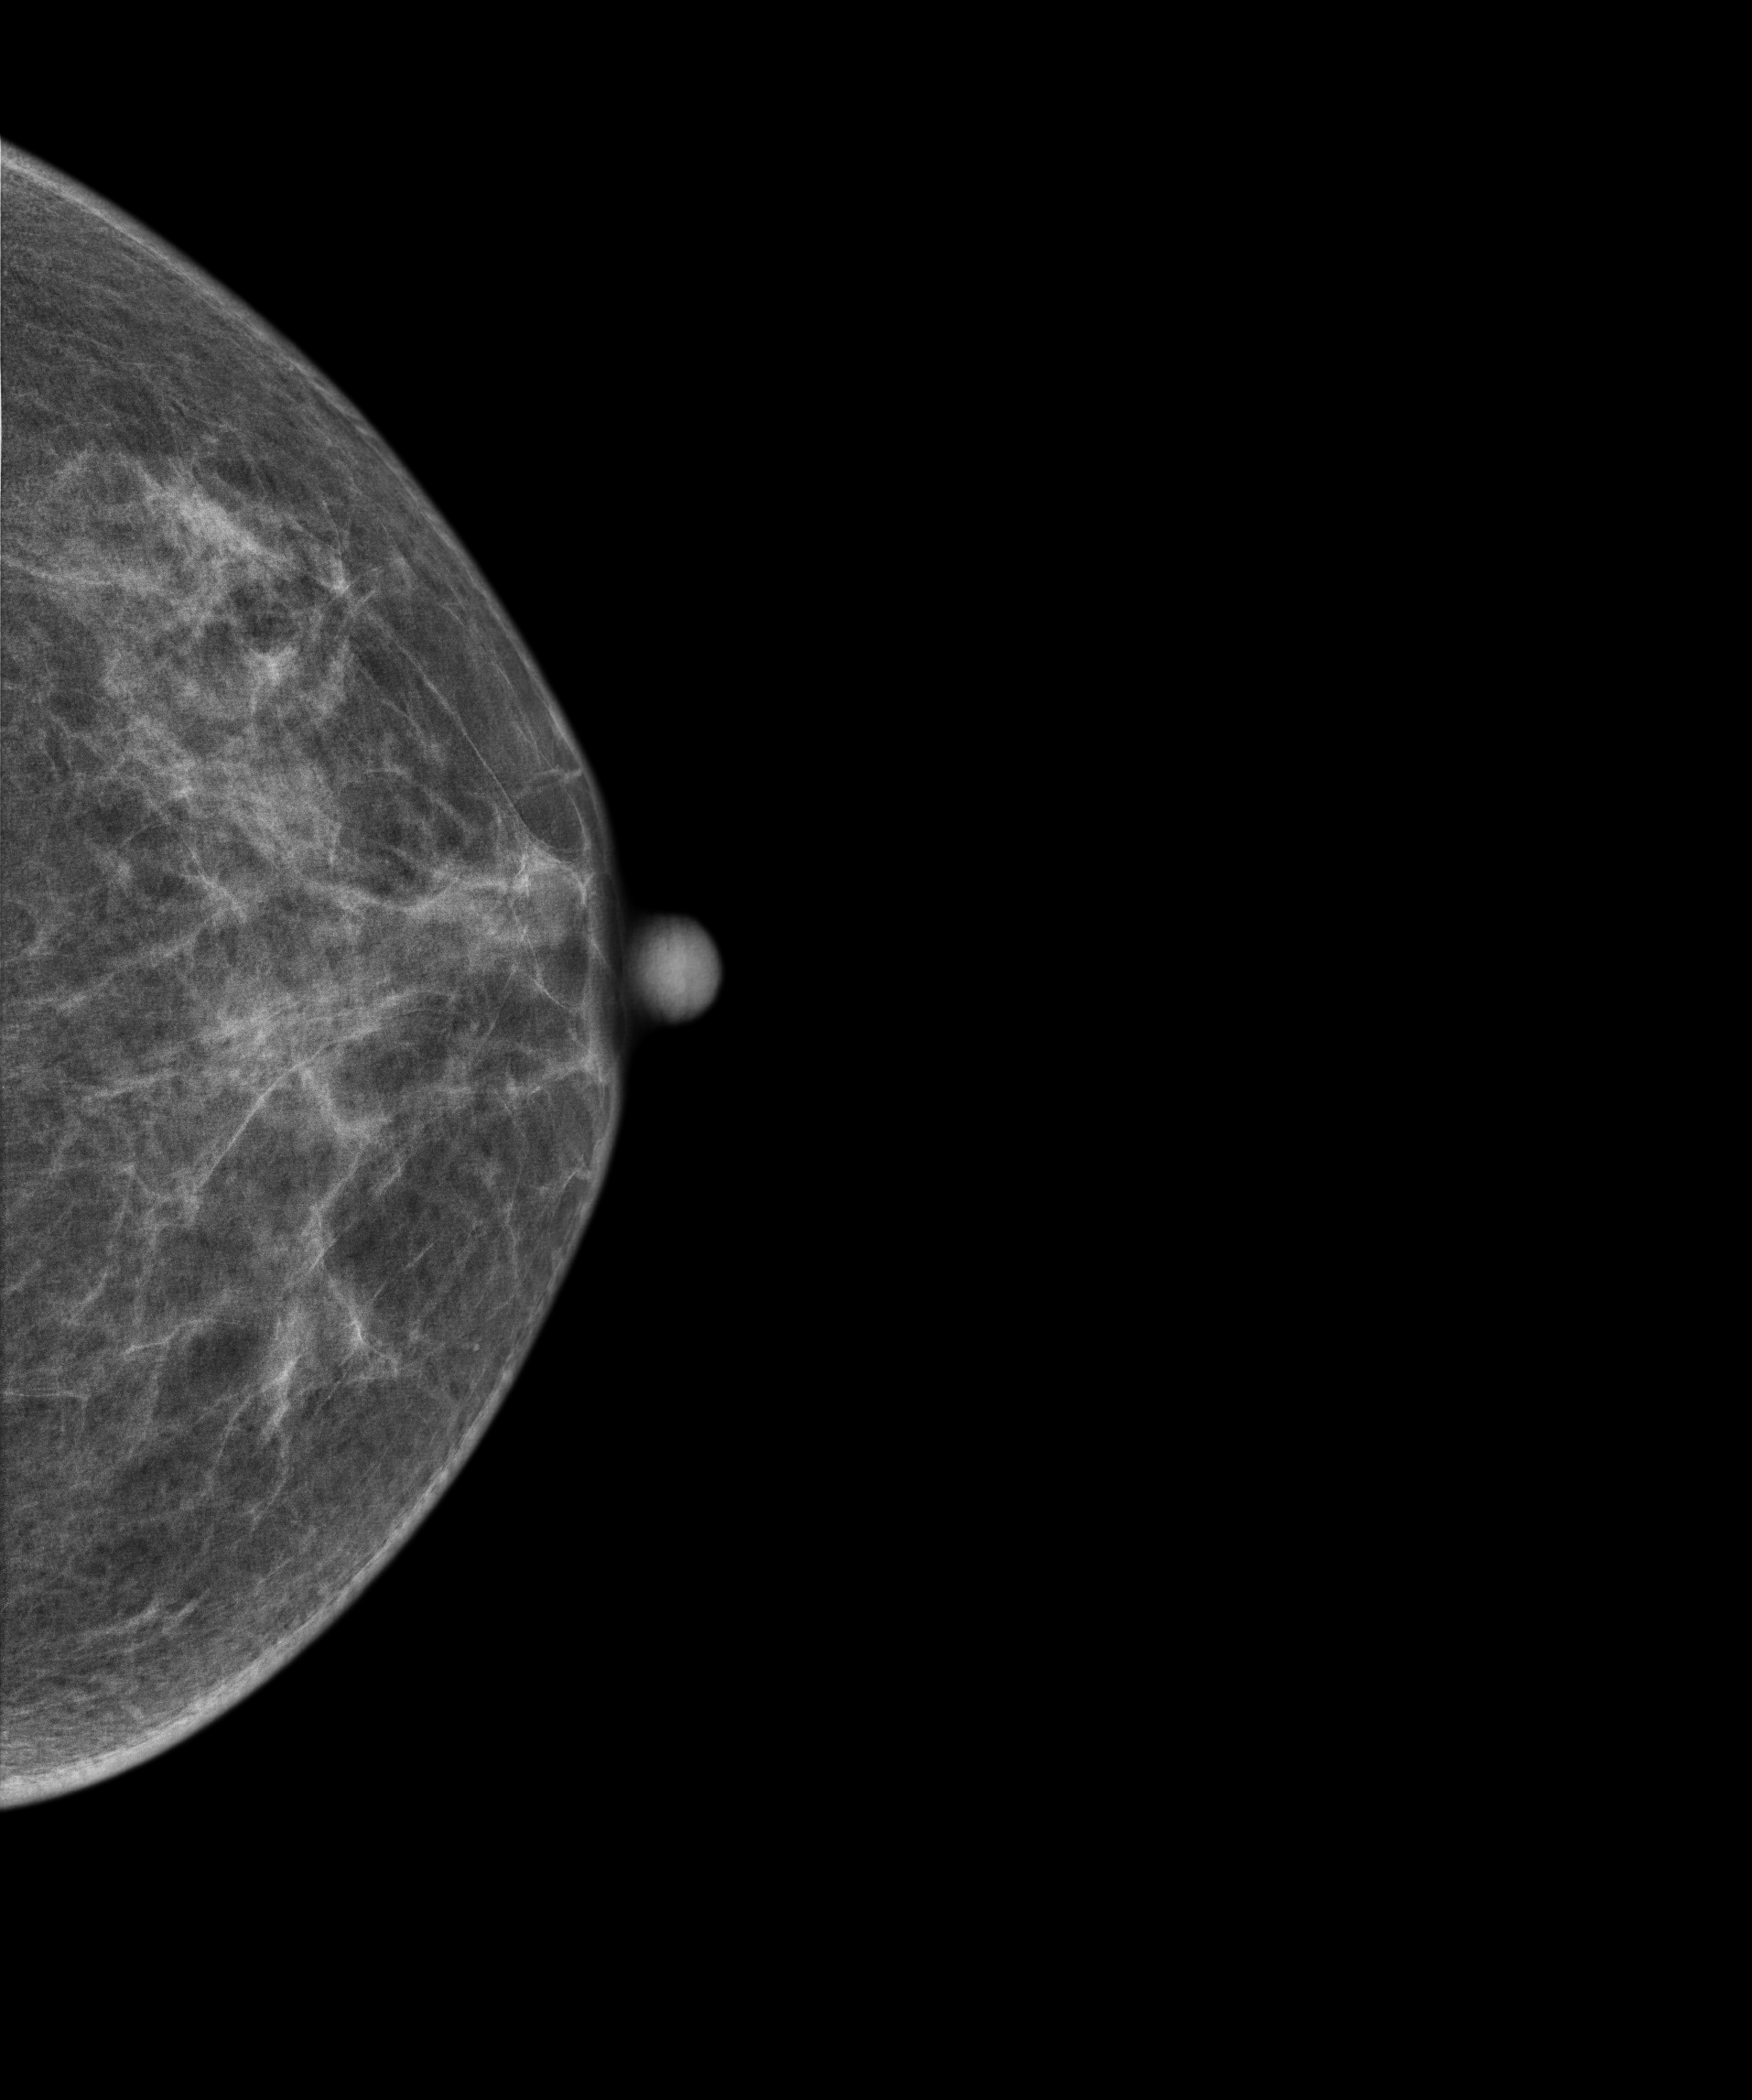
Mammogram, left breast, CC view. 54 y/o patient.
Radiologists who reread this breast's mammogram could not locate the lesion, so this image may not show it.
This breast has a mass, pathology-confirmed benign.